Mammogram — left MLO. Patient age 44.
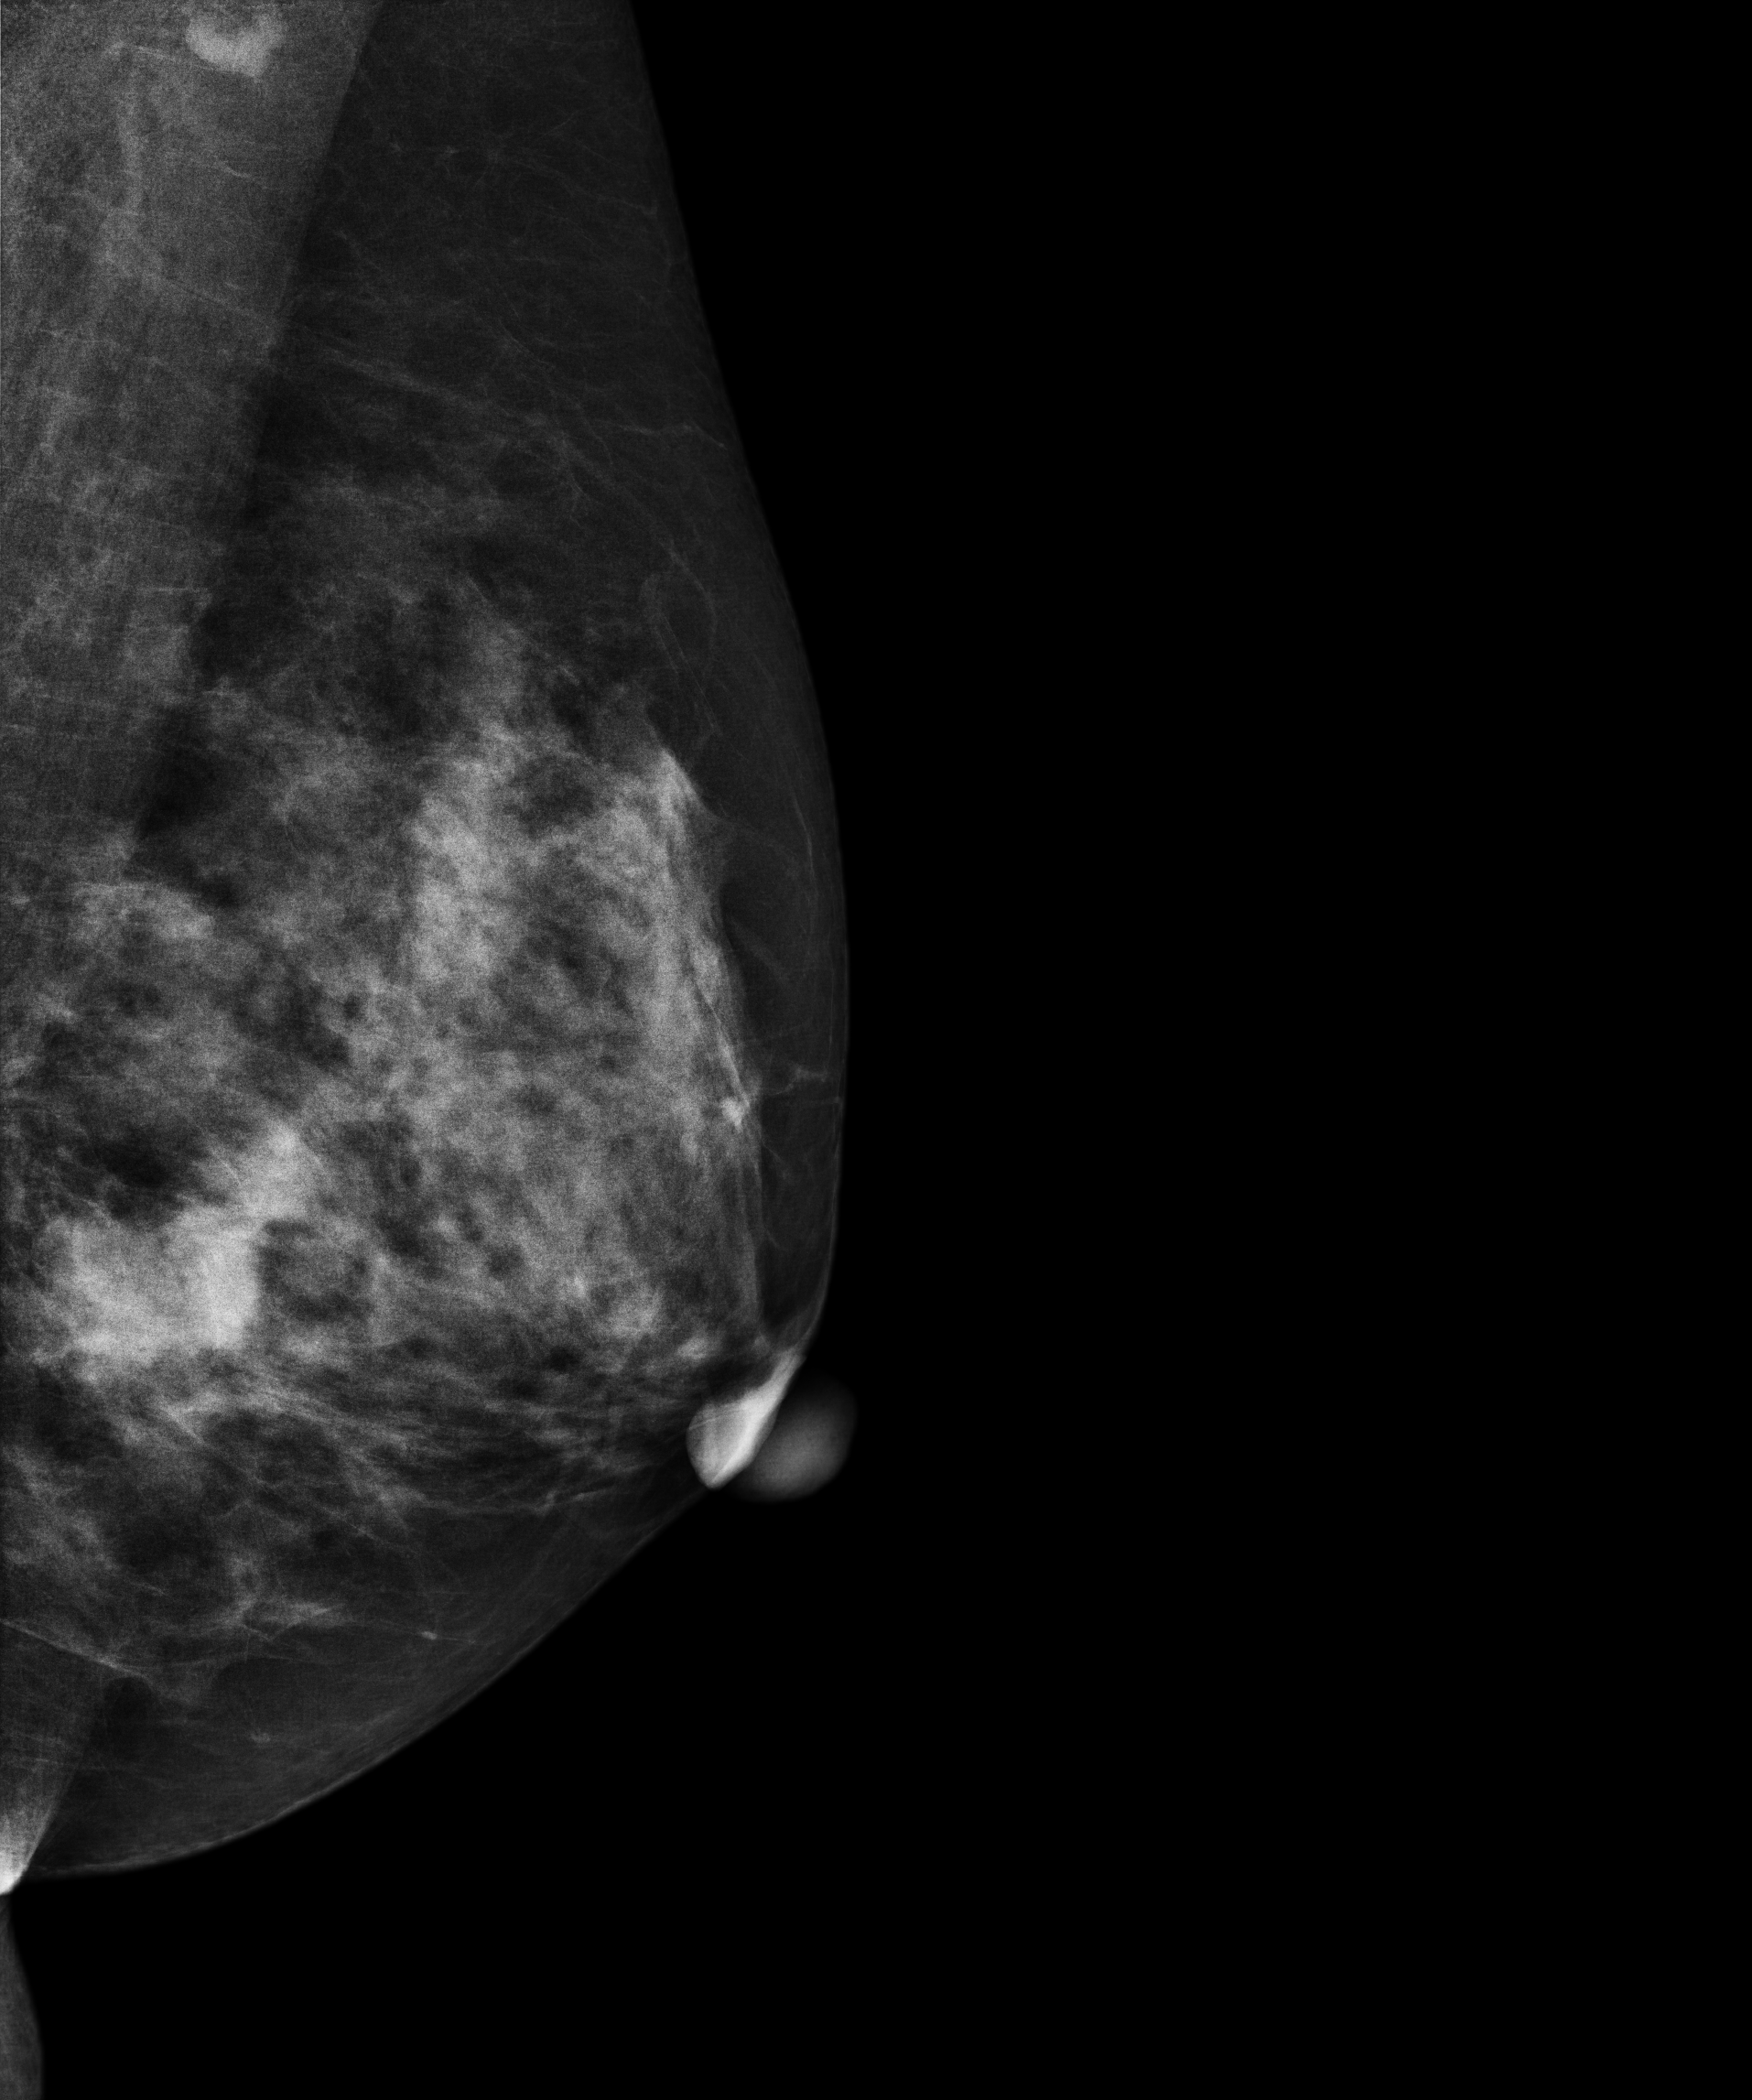
This breast has a mass, biopsy-confirmed malignant. Molecular subtype: luminal A.